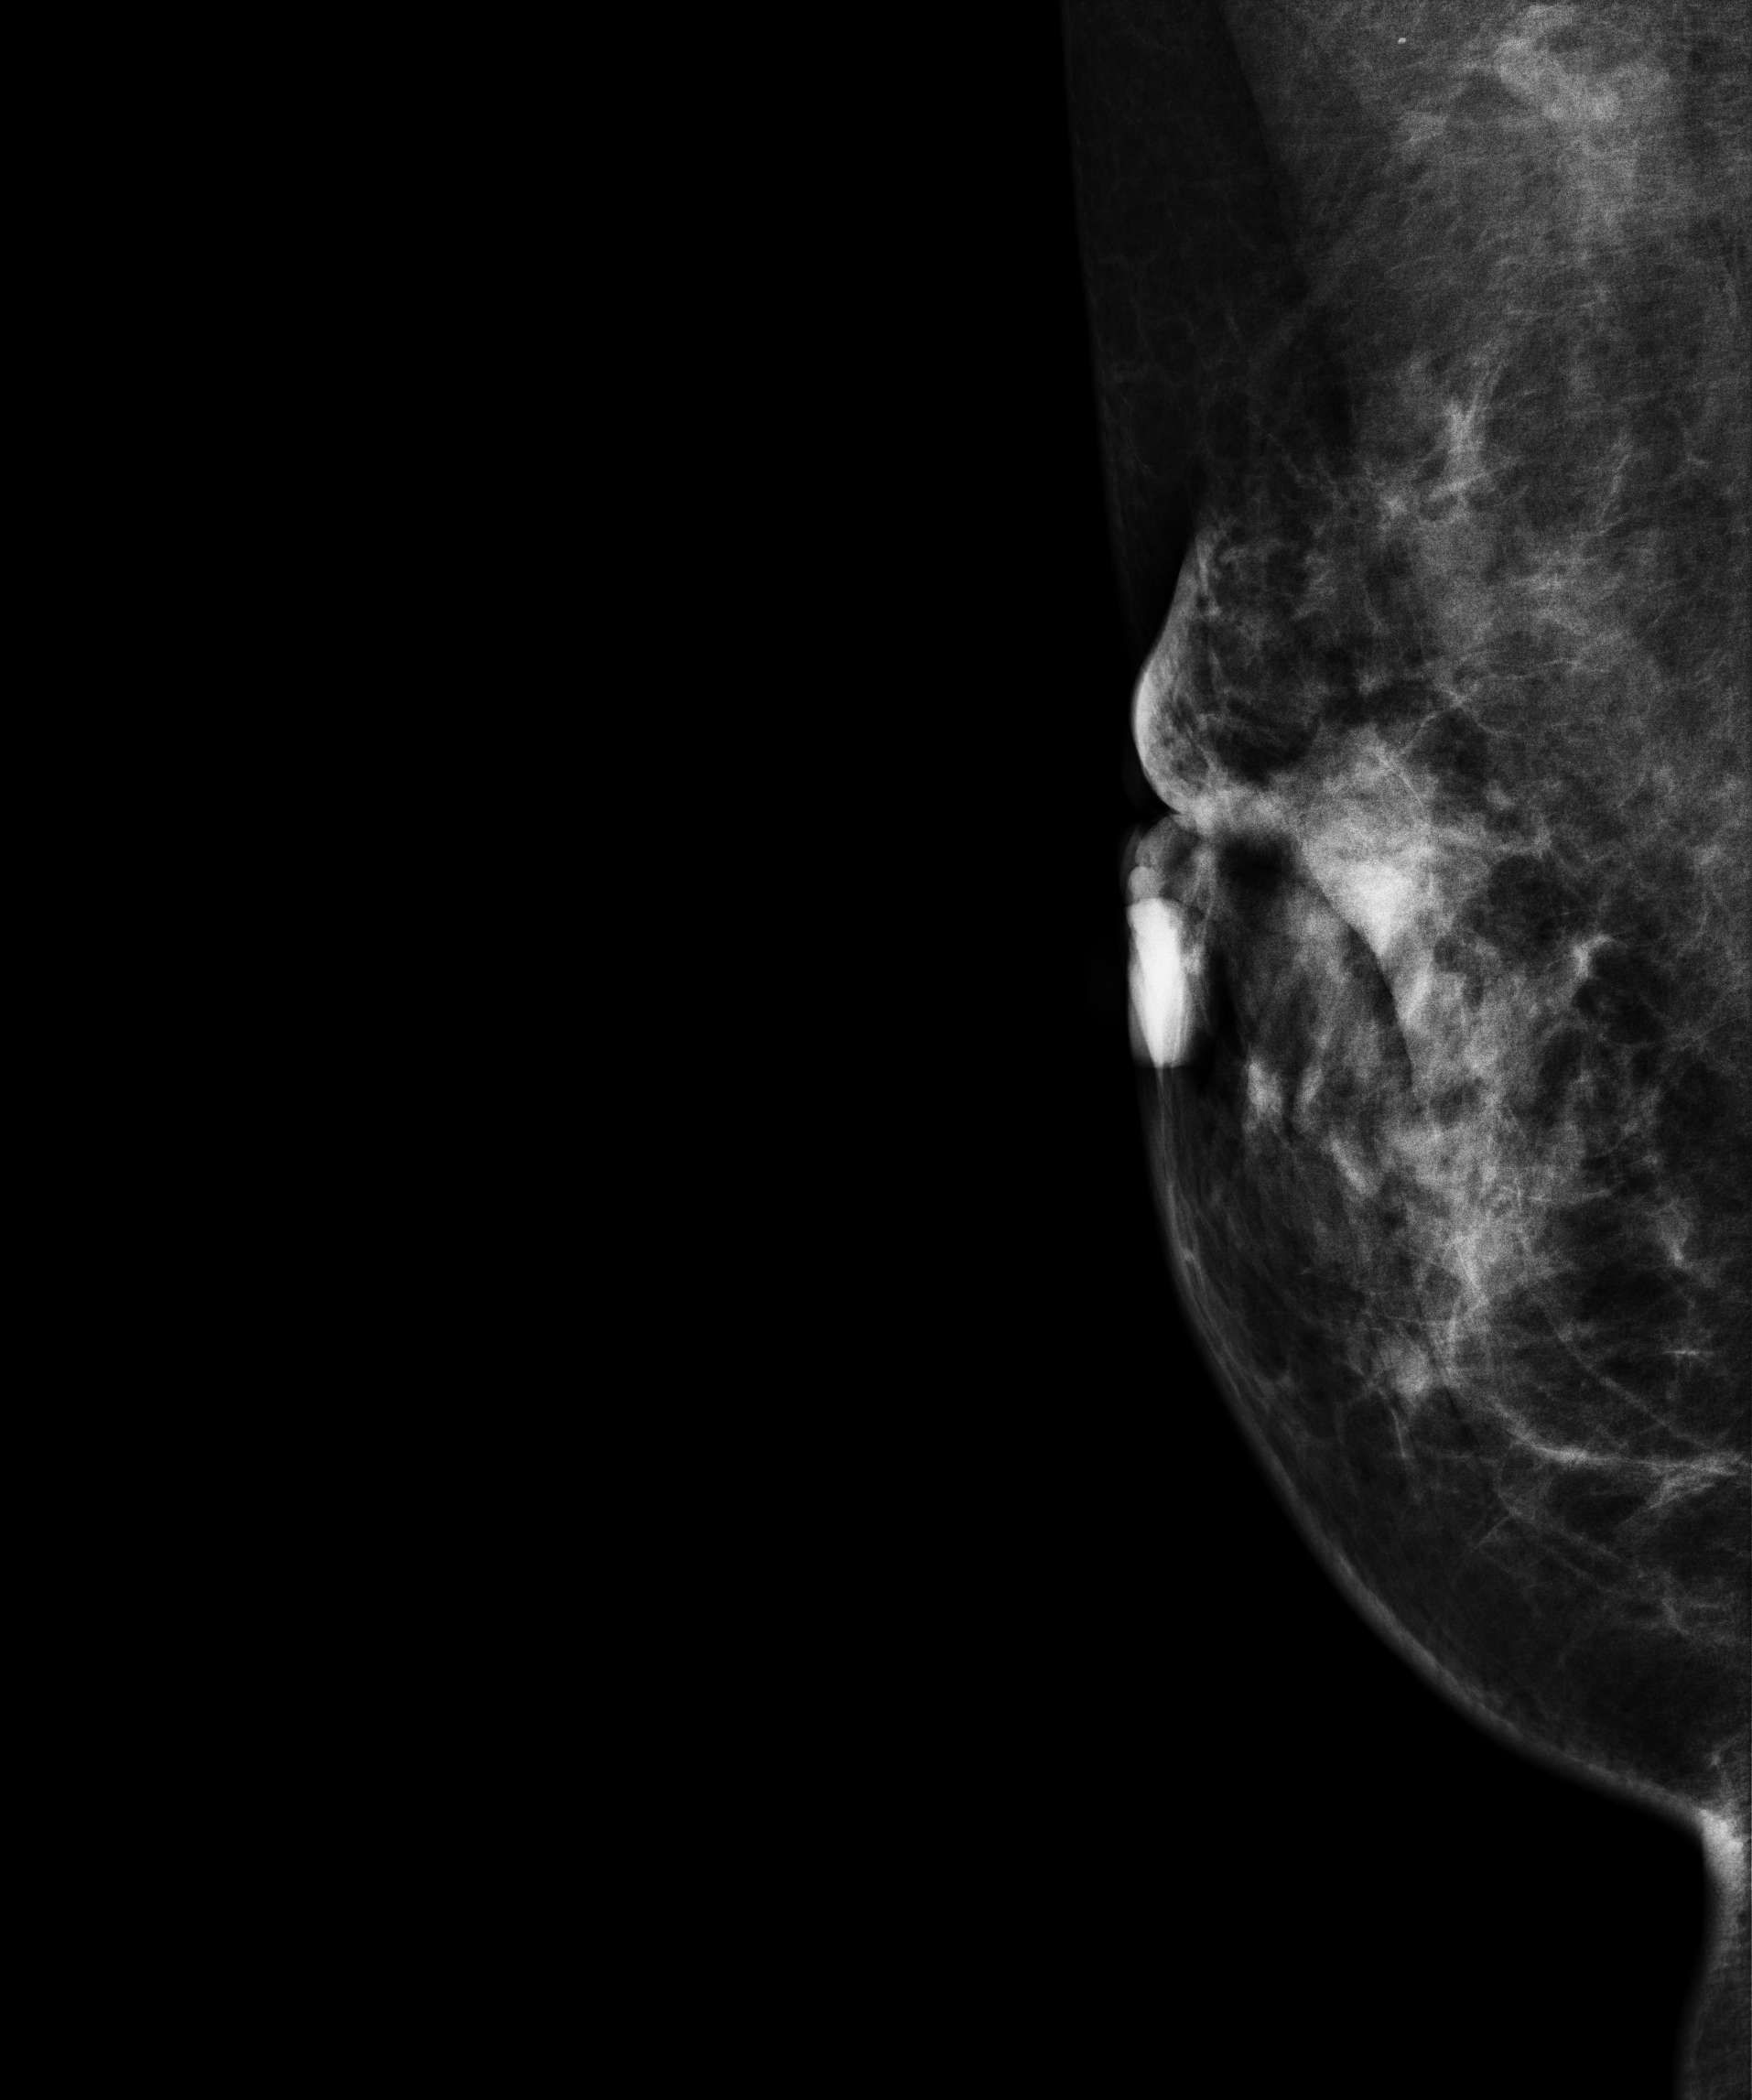
Medio-lateral oblique mammogram of the right breast. Patient age 42.
This breast has a mass, biopsy-proven malignant. Molecular subtype: triple-negative.